Right-breast mammogram, cranio-caudal. 42 y/o patient.
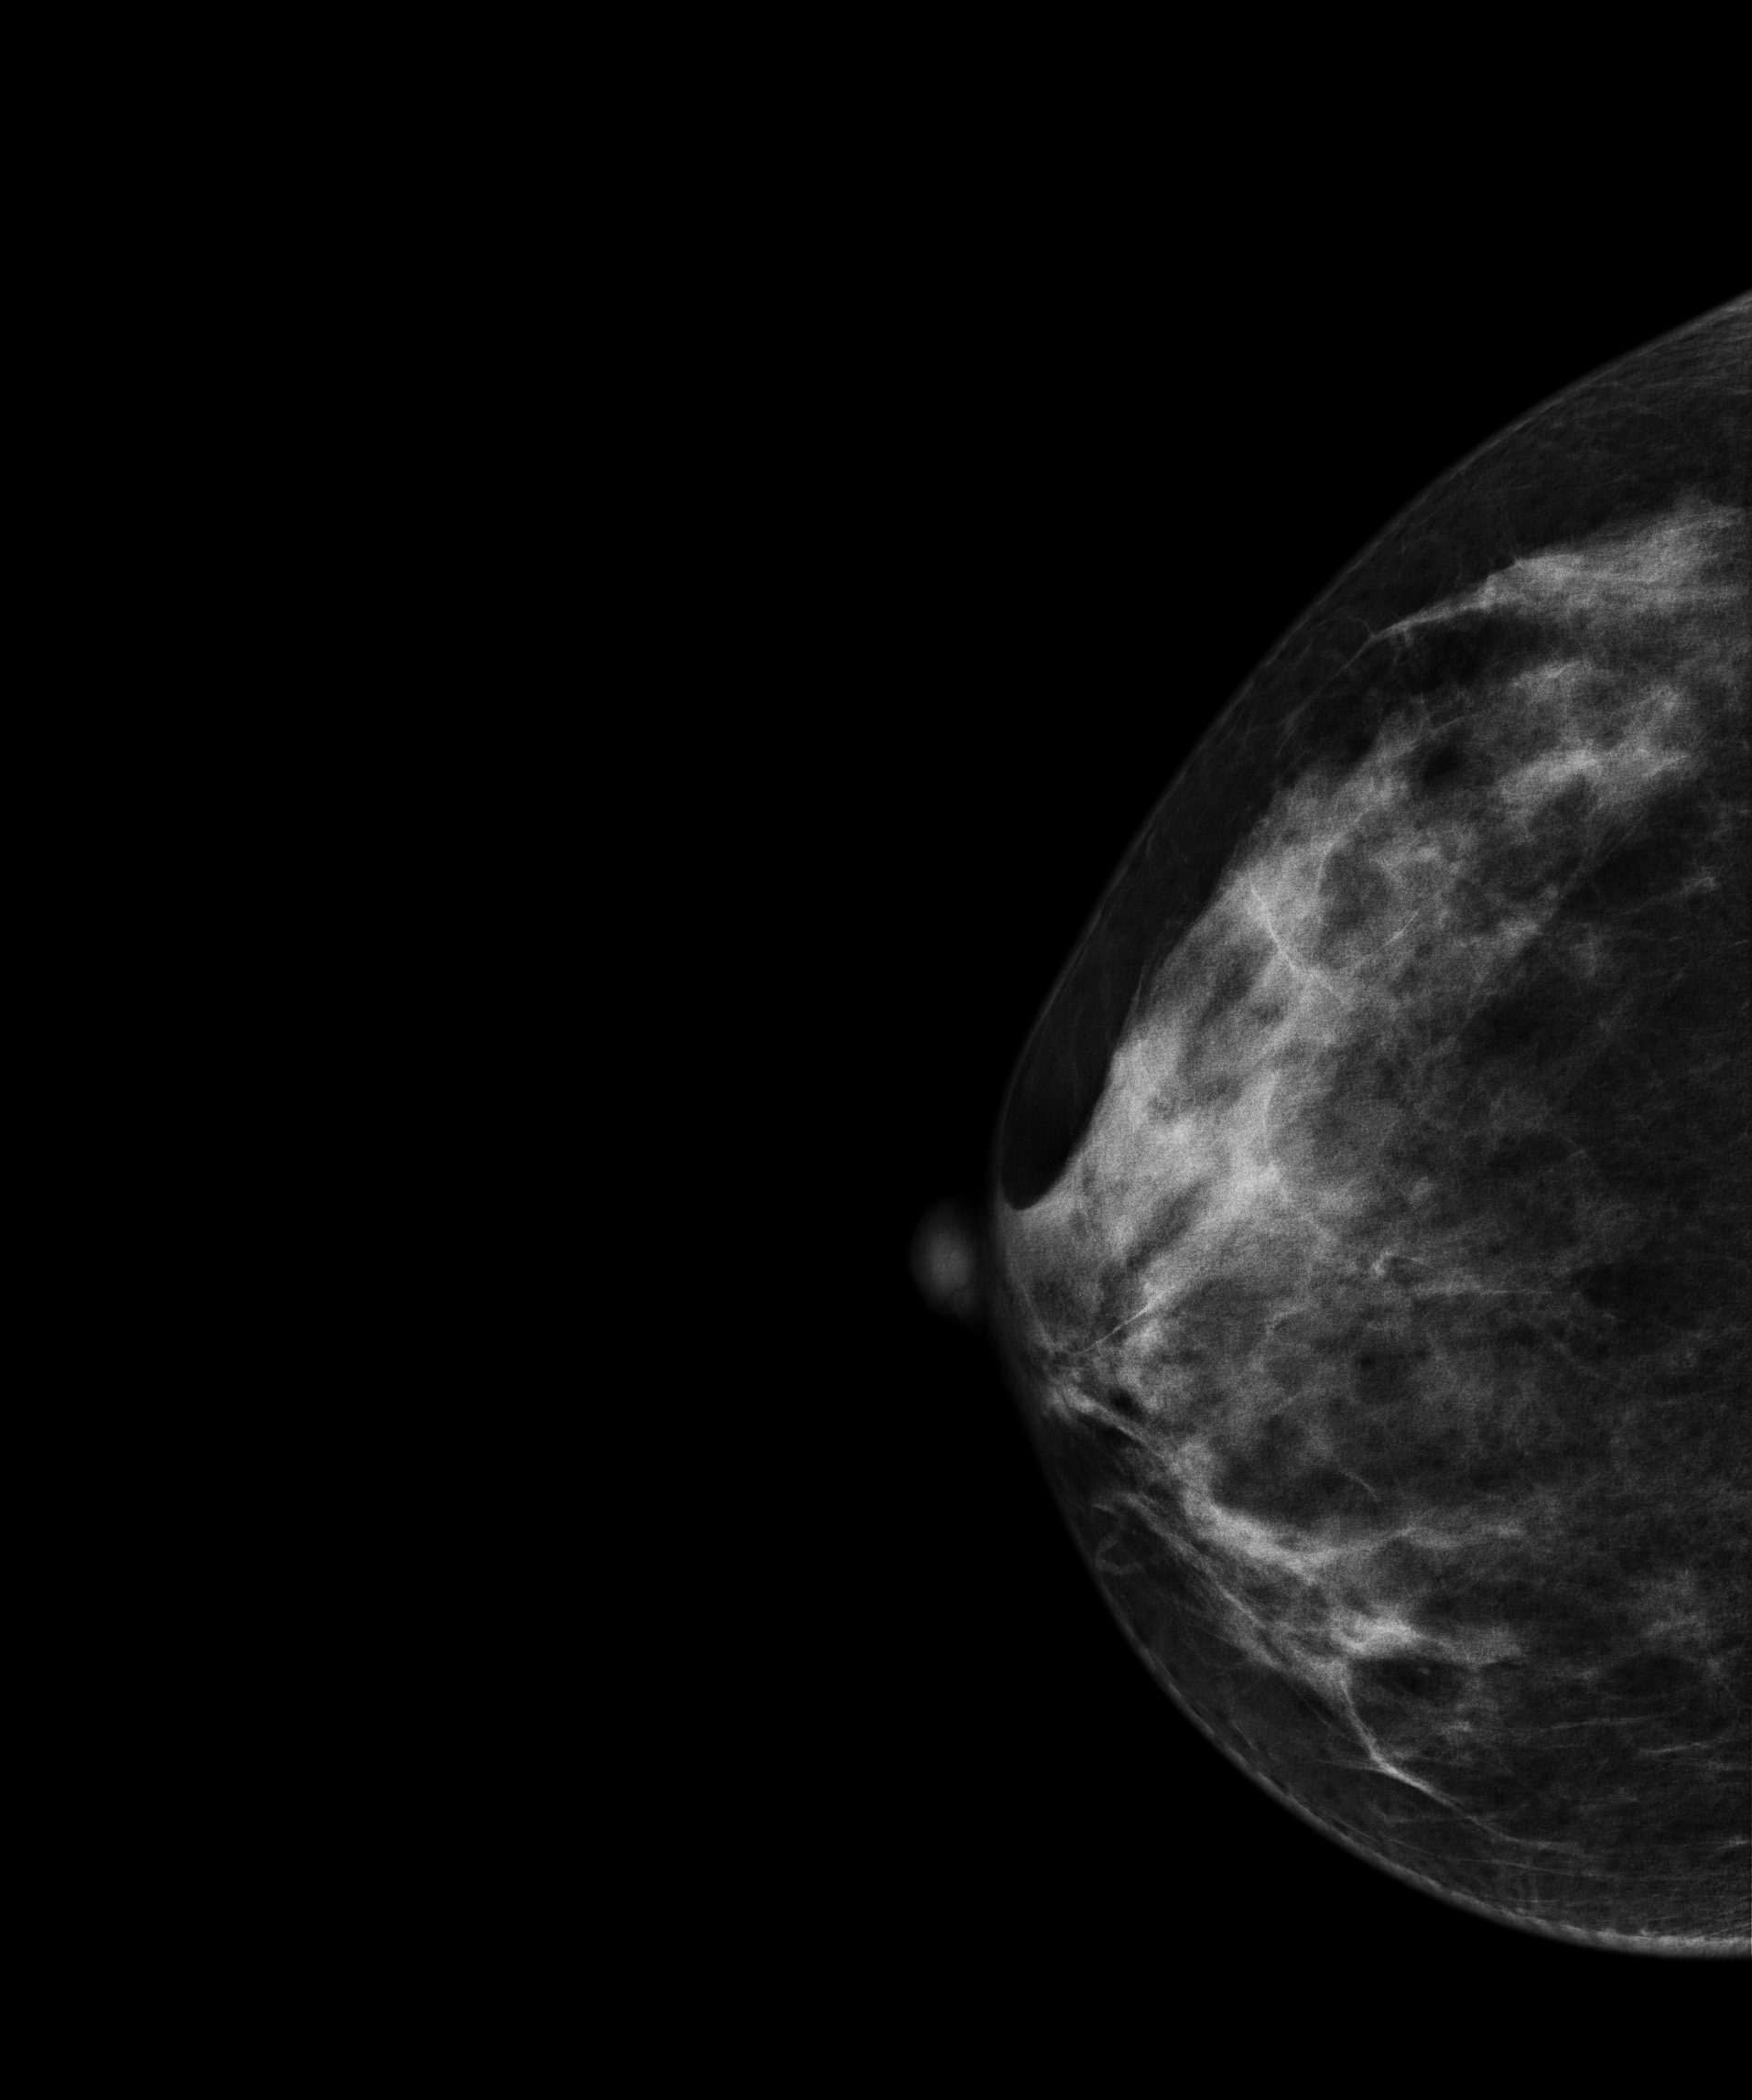
This breast has a mass, biopsy-proven malignant. Molecular subtype: luminal B.